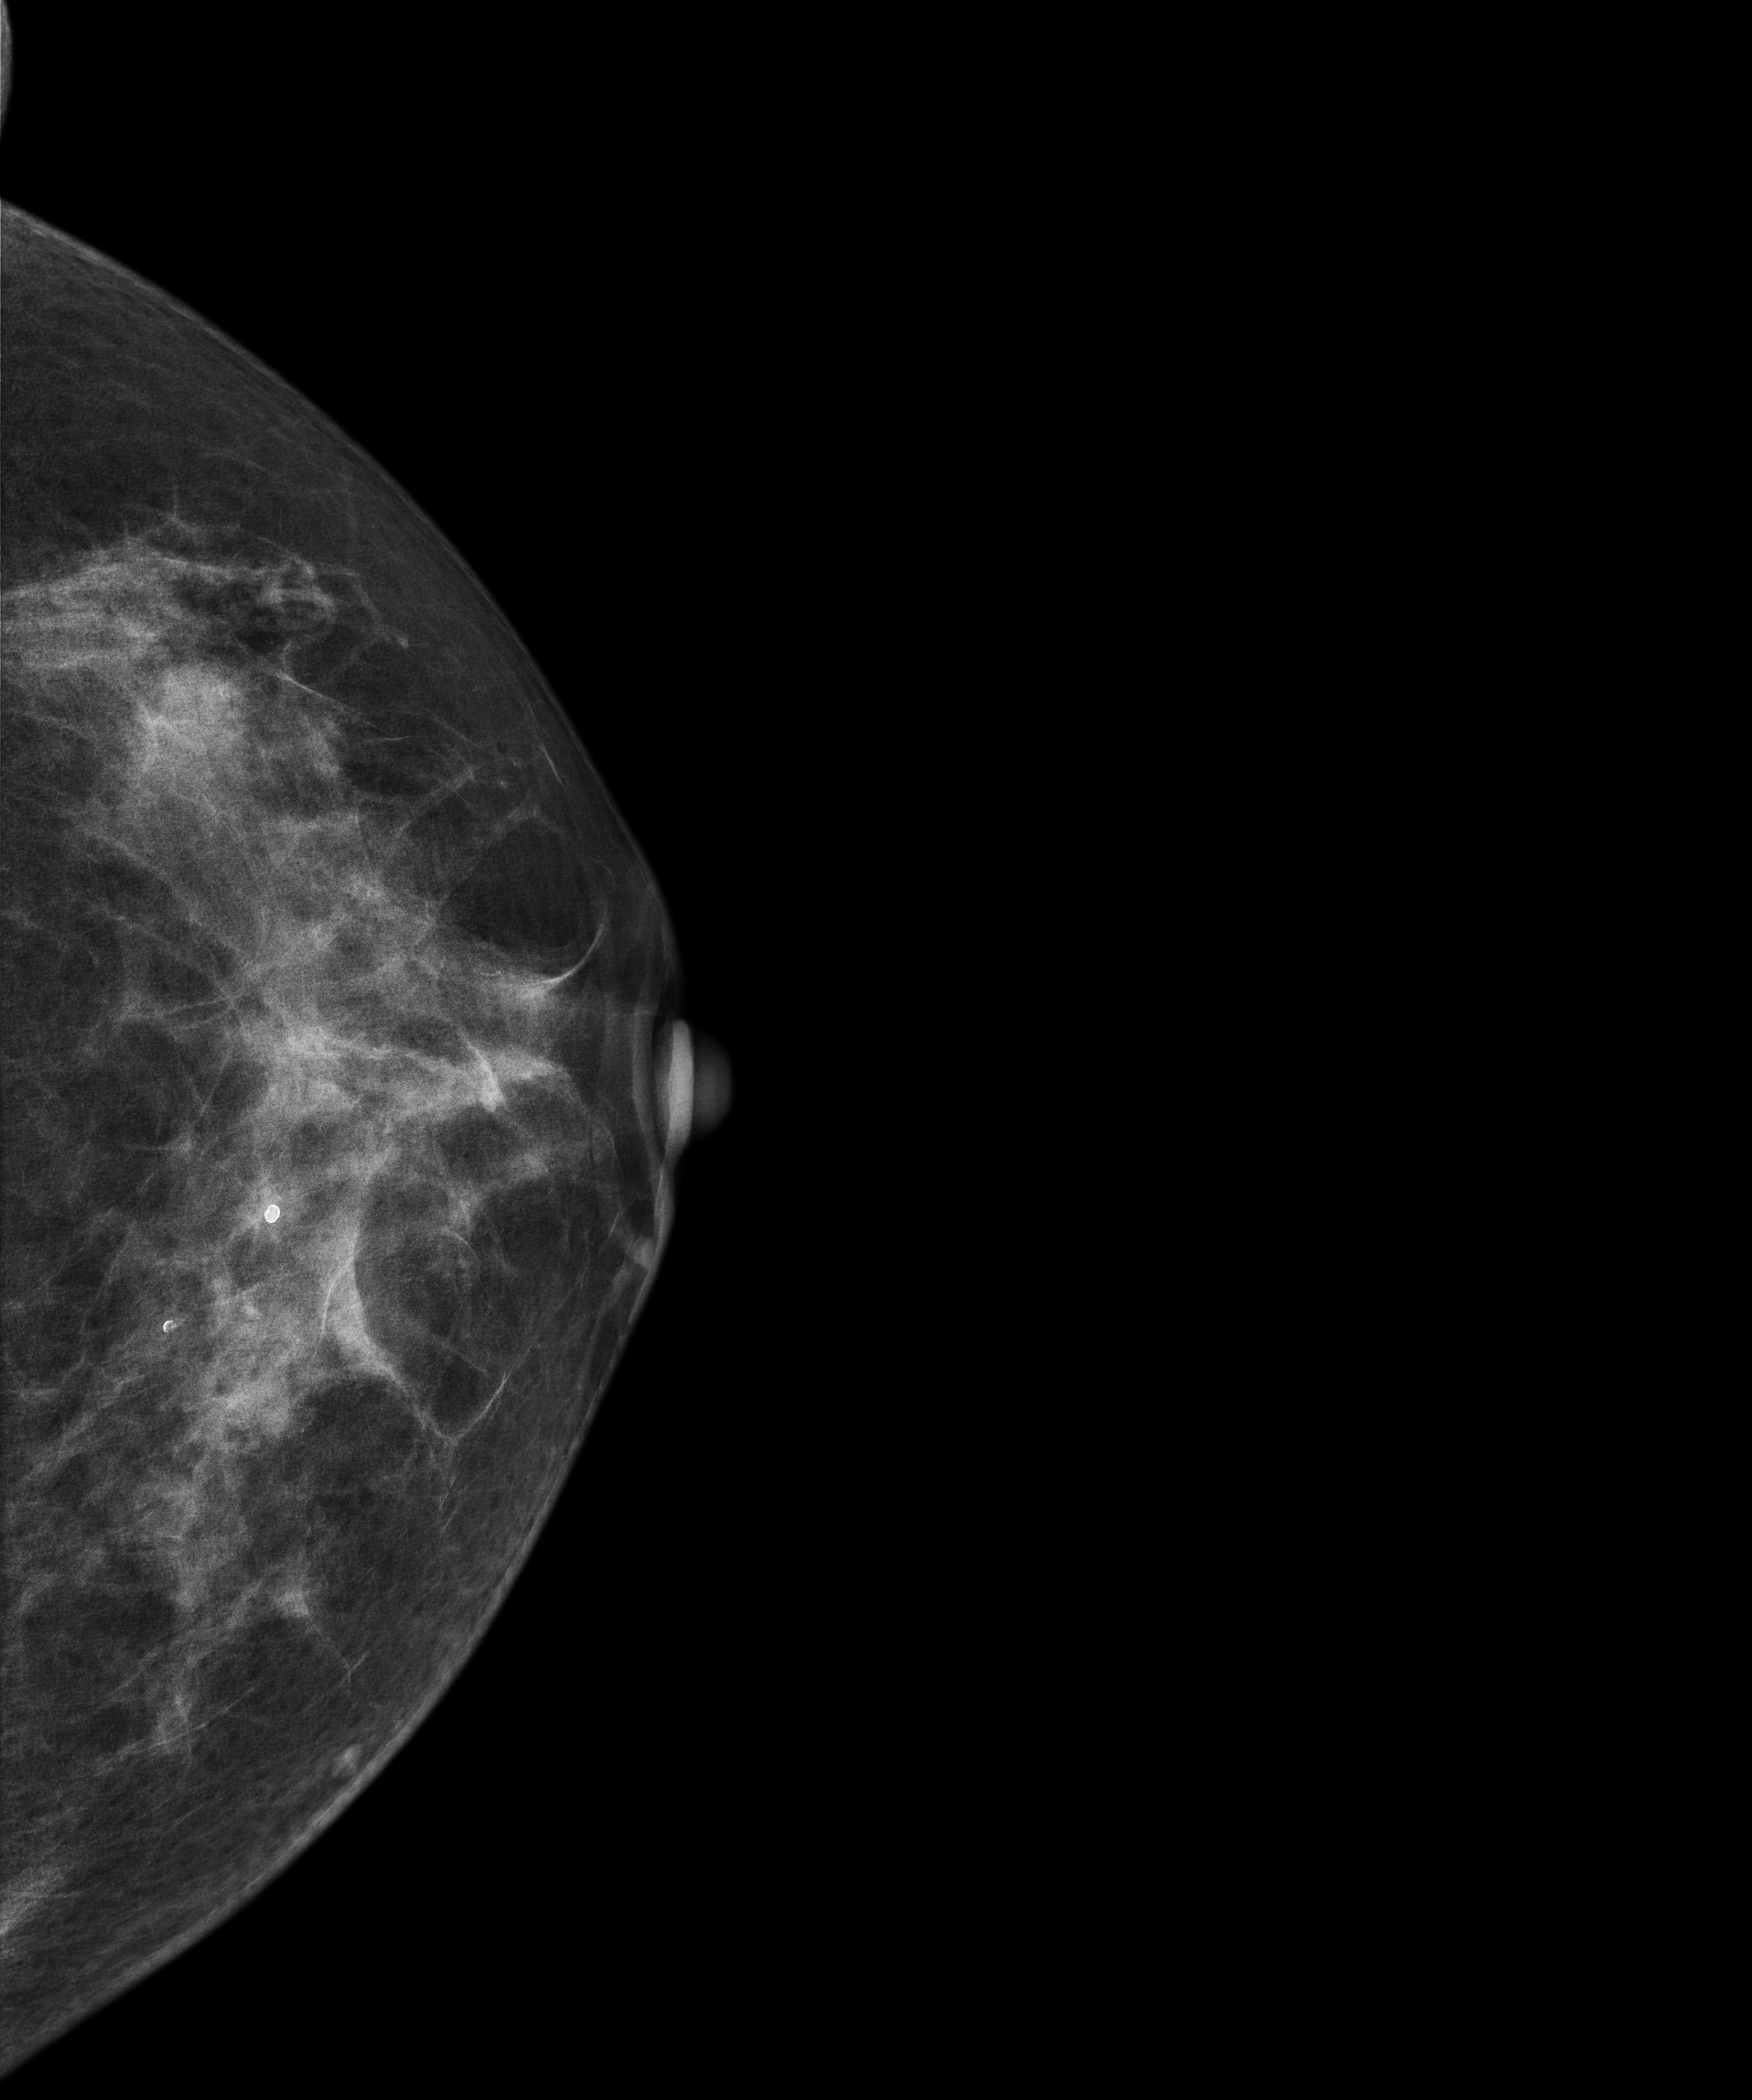
Digital mammography. Left breast, cranio-caudal projection. 57-year-old patient.
Contralateral breast — no documented abnormality on this side.